Digital mammography. Left breast, MLO projection. Patient age 64.
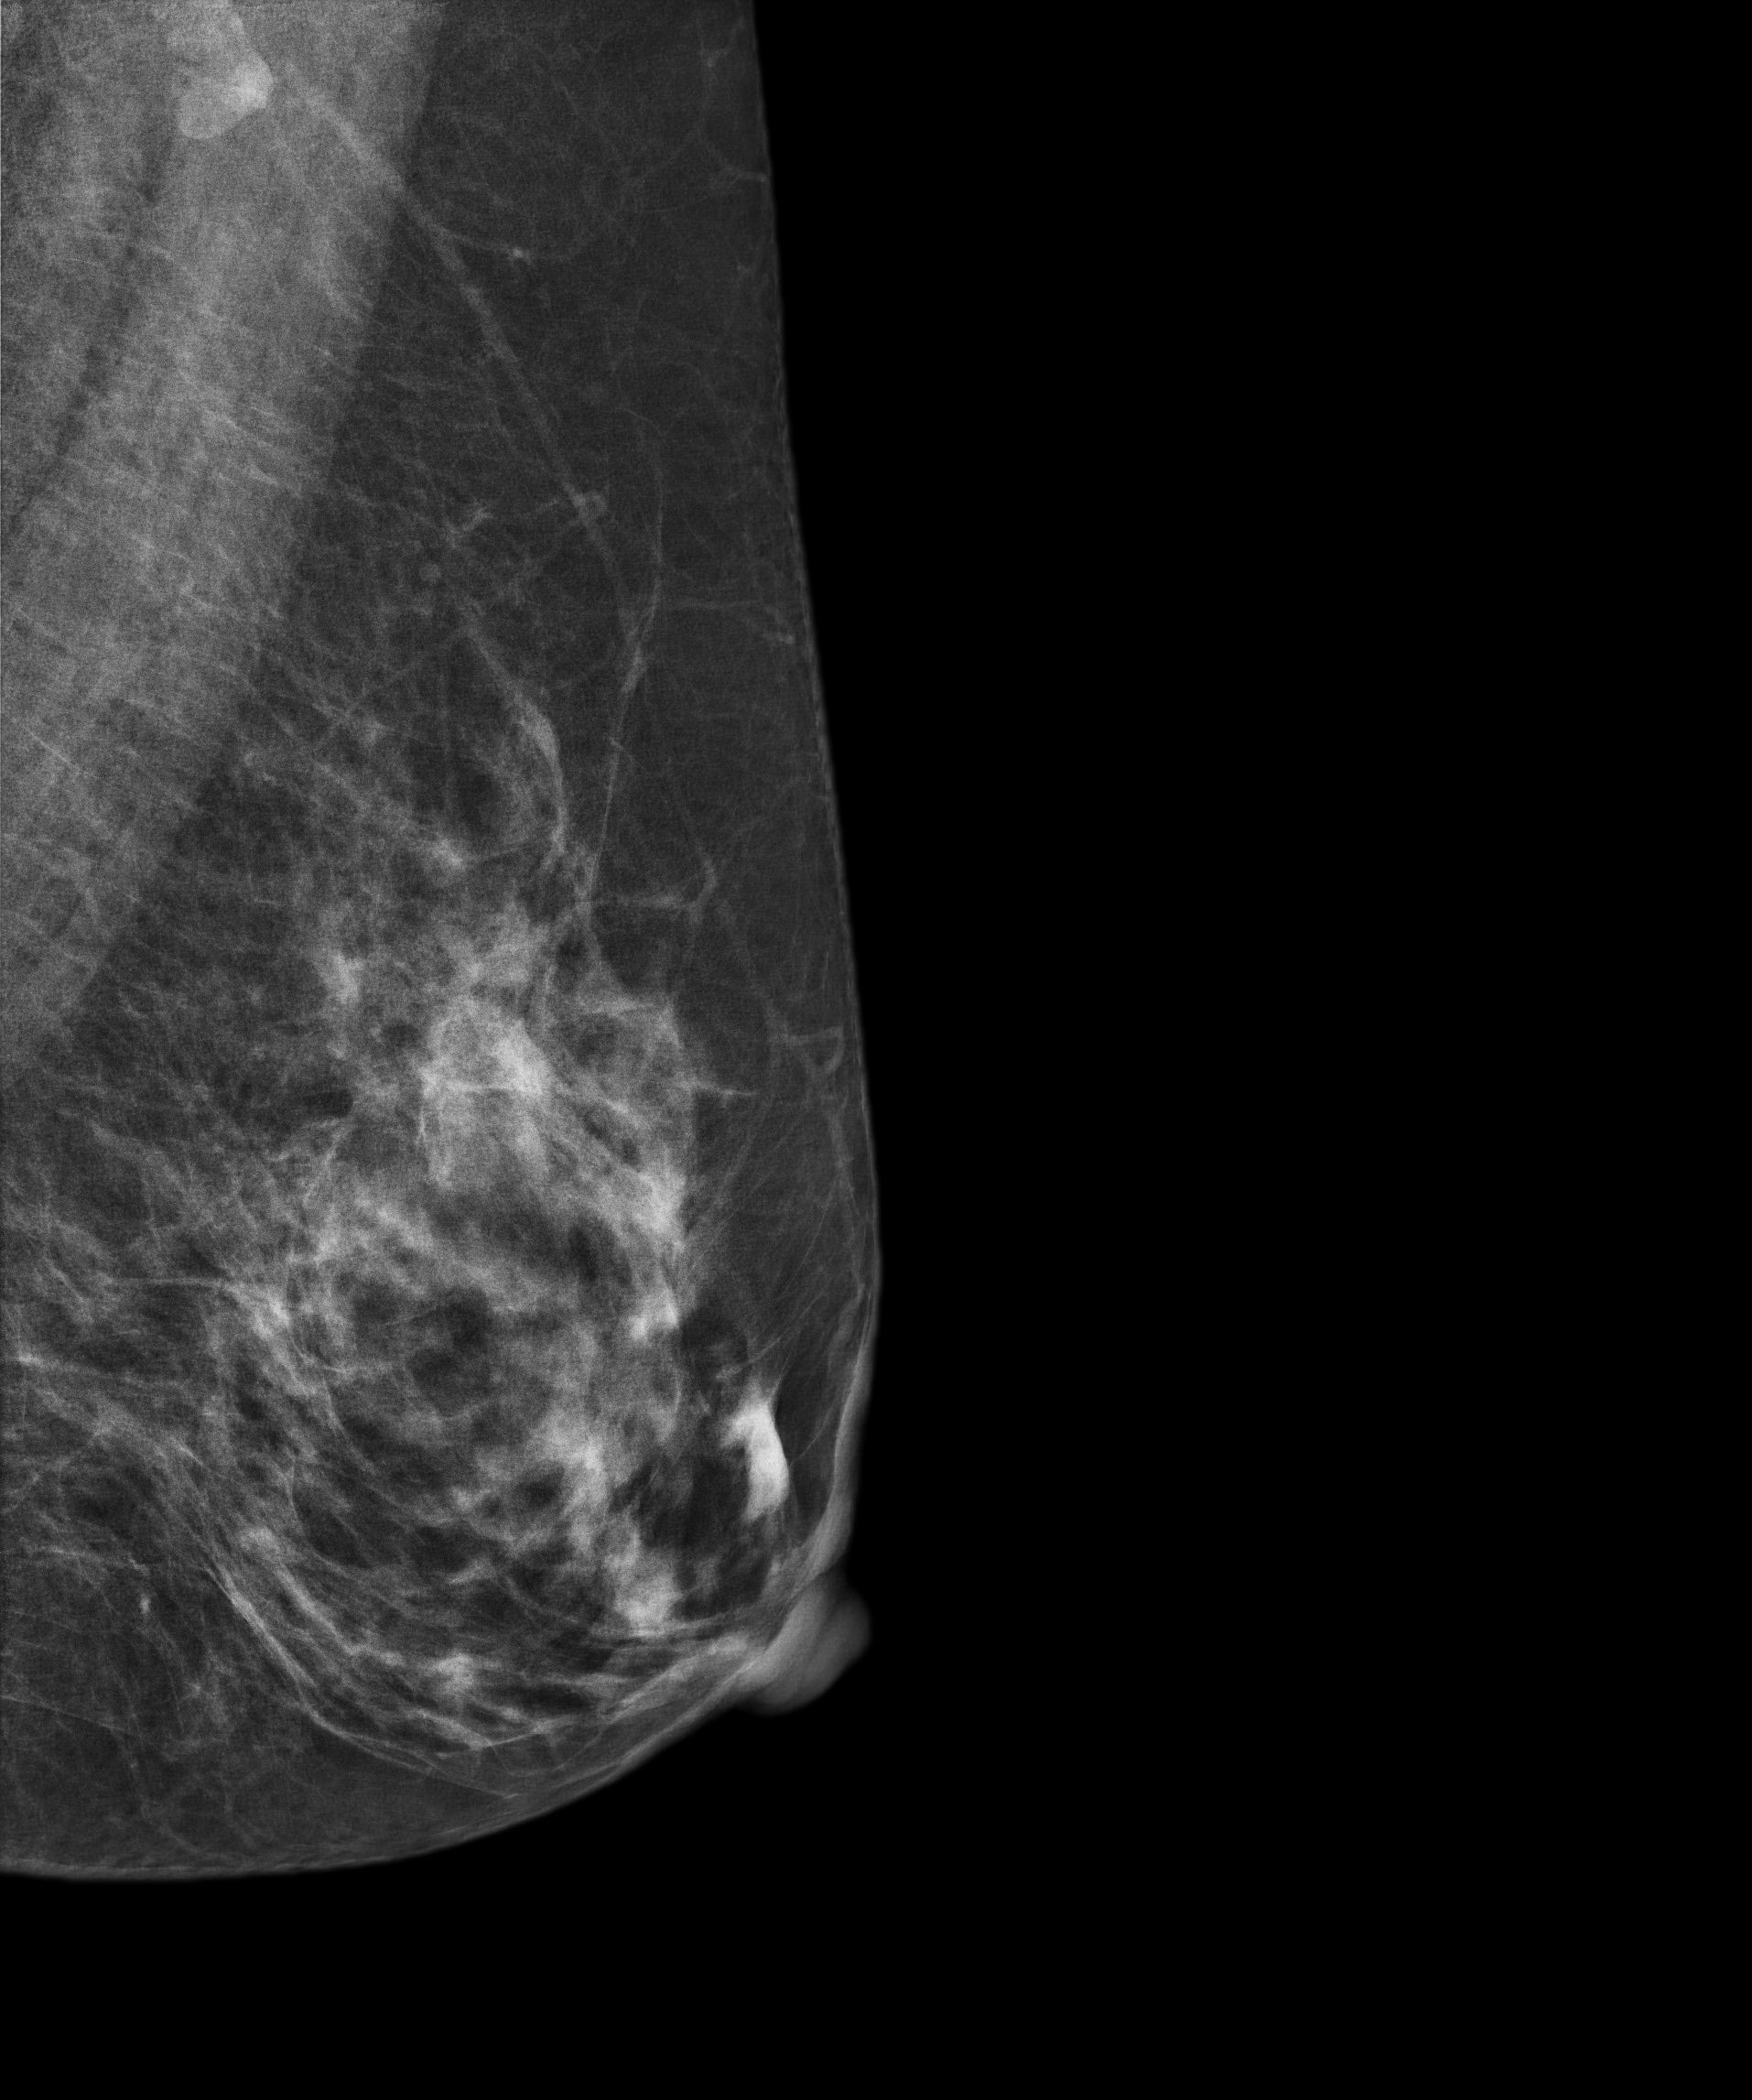
Contralateral breast — no documented abnormality on this side.